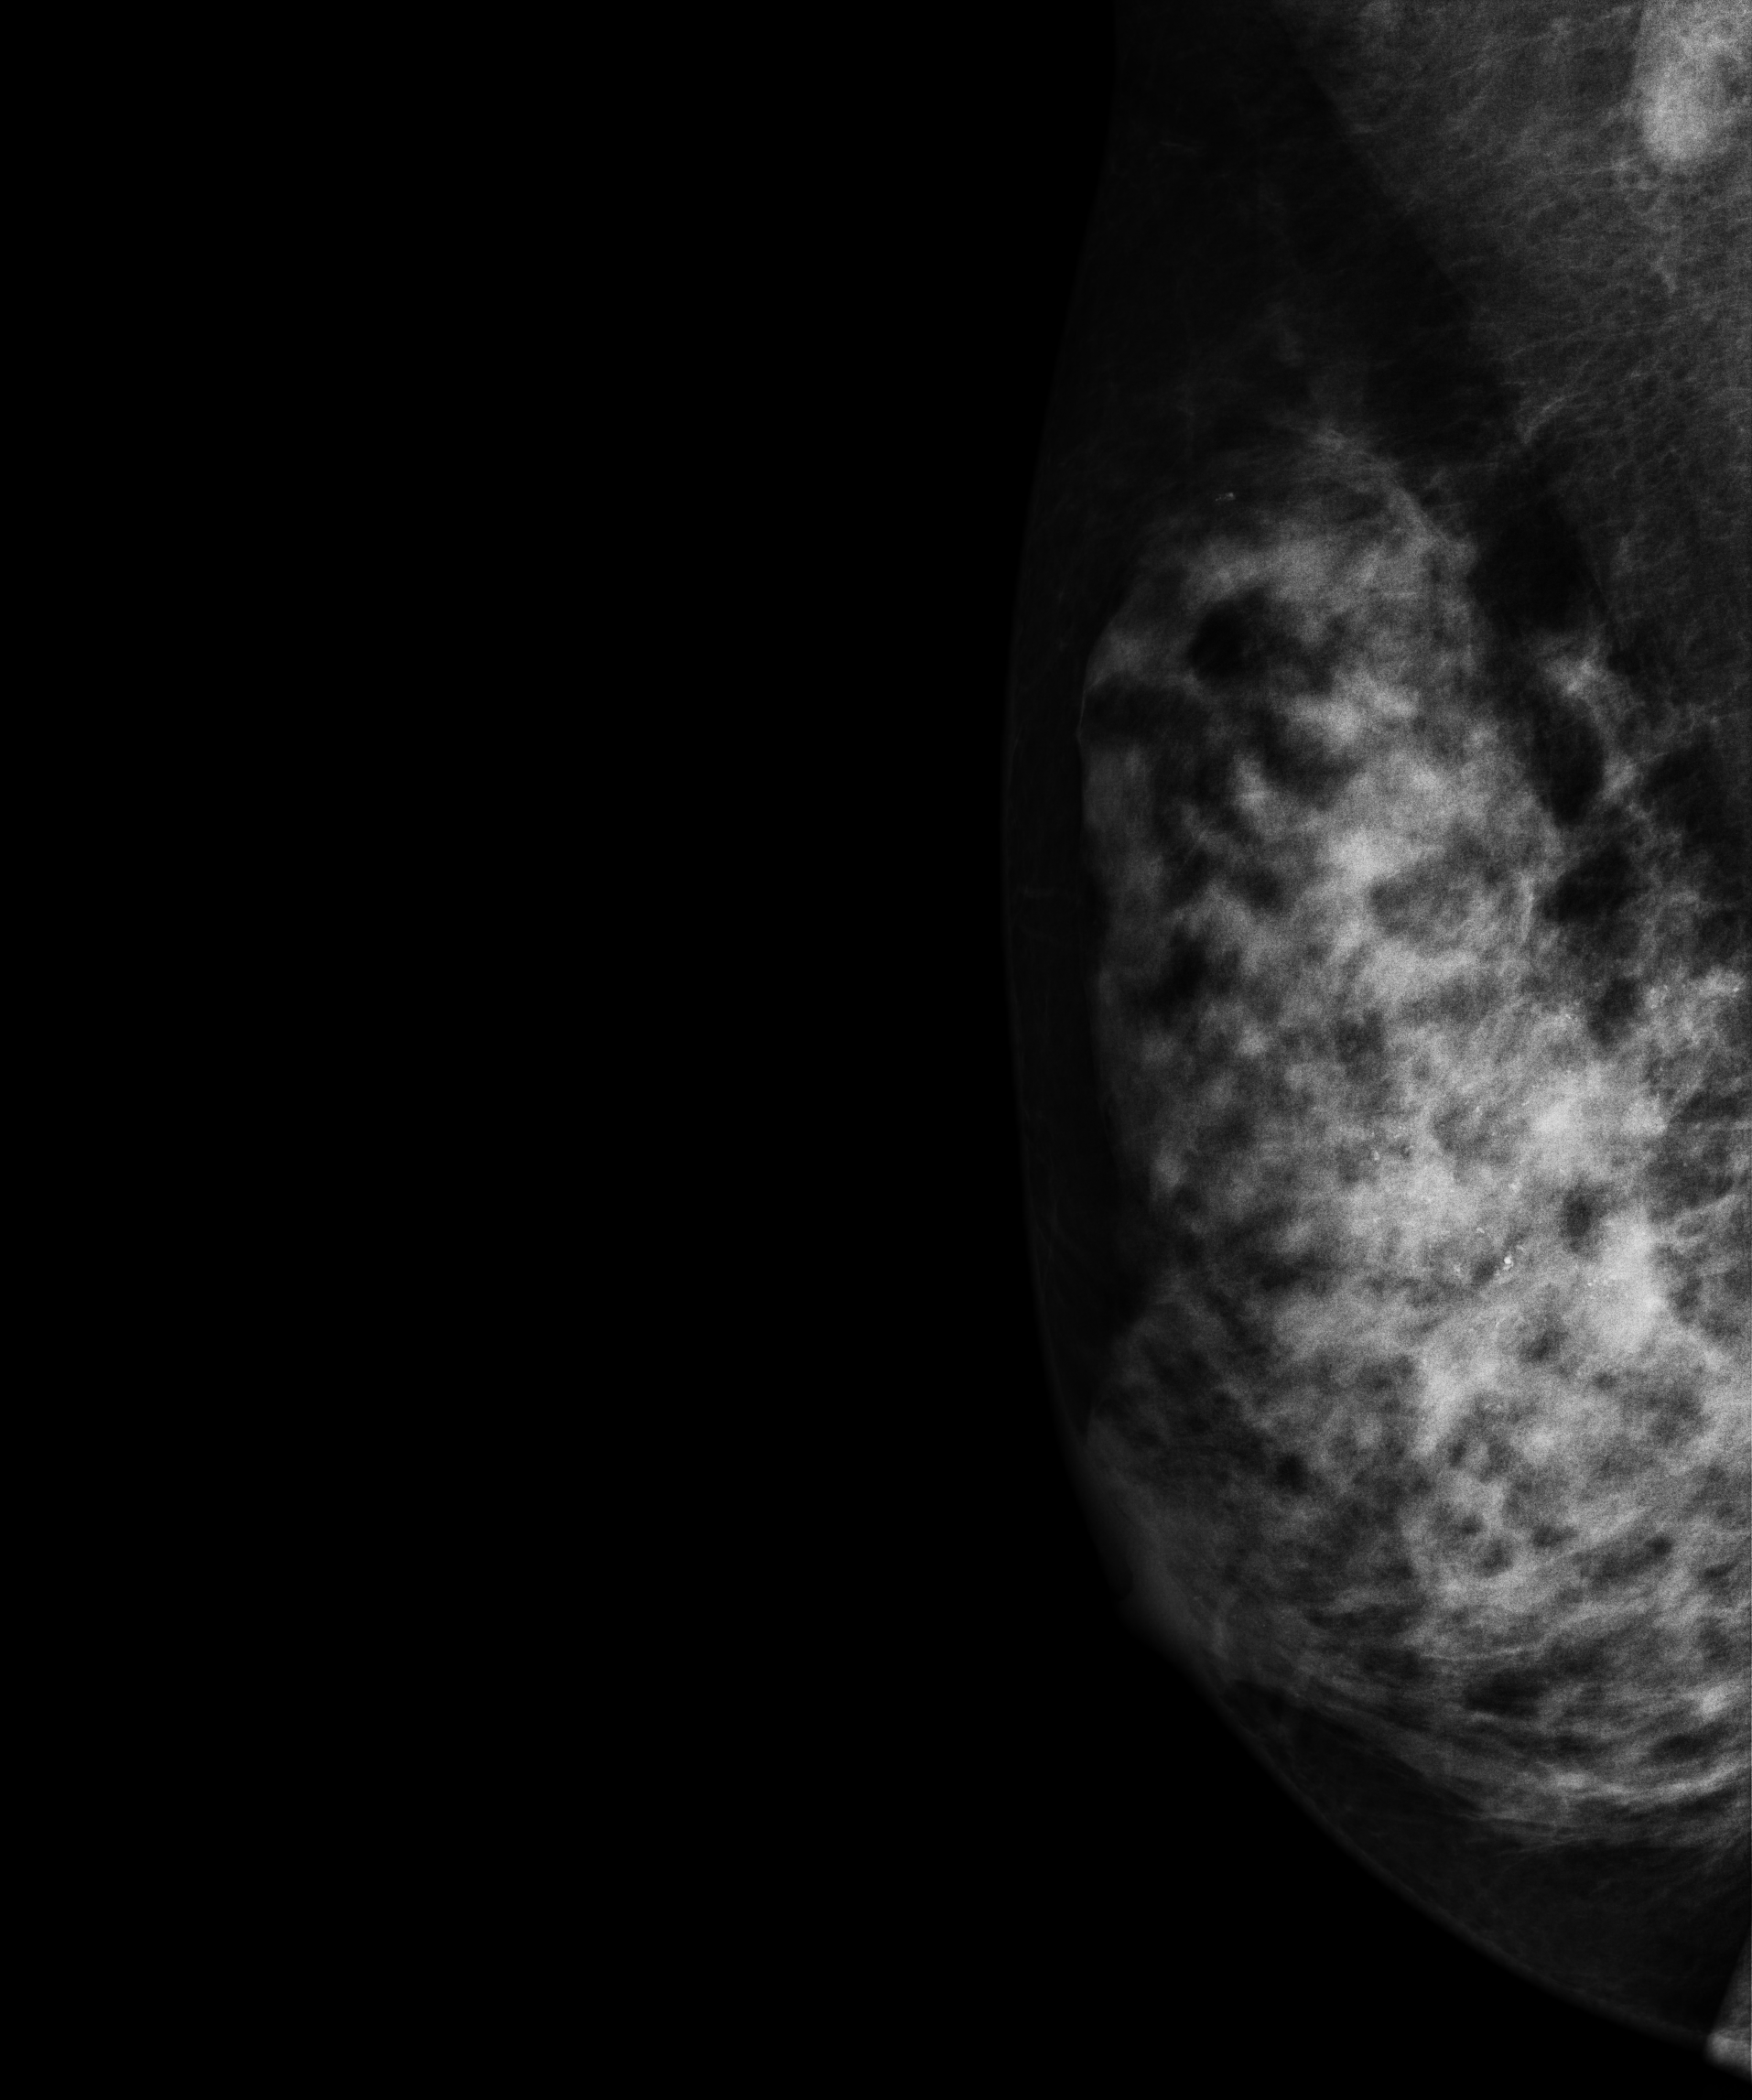
Medio-lateral oblique mammogram of the right breast. 41 y/o patient.
This breast has calcifications, biopsy-confirmed malignant. Molecular subtype: HER2-enriched.